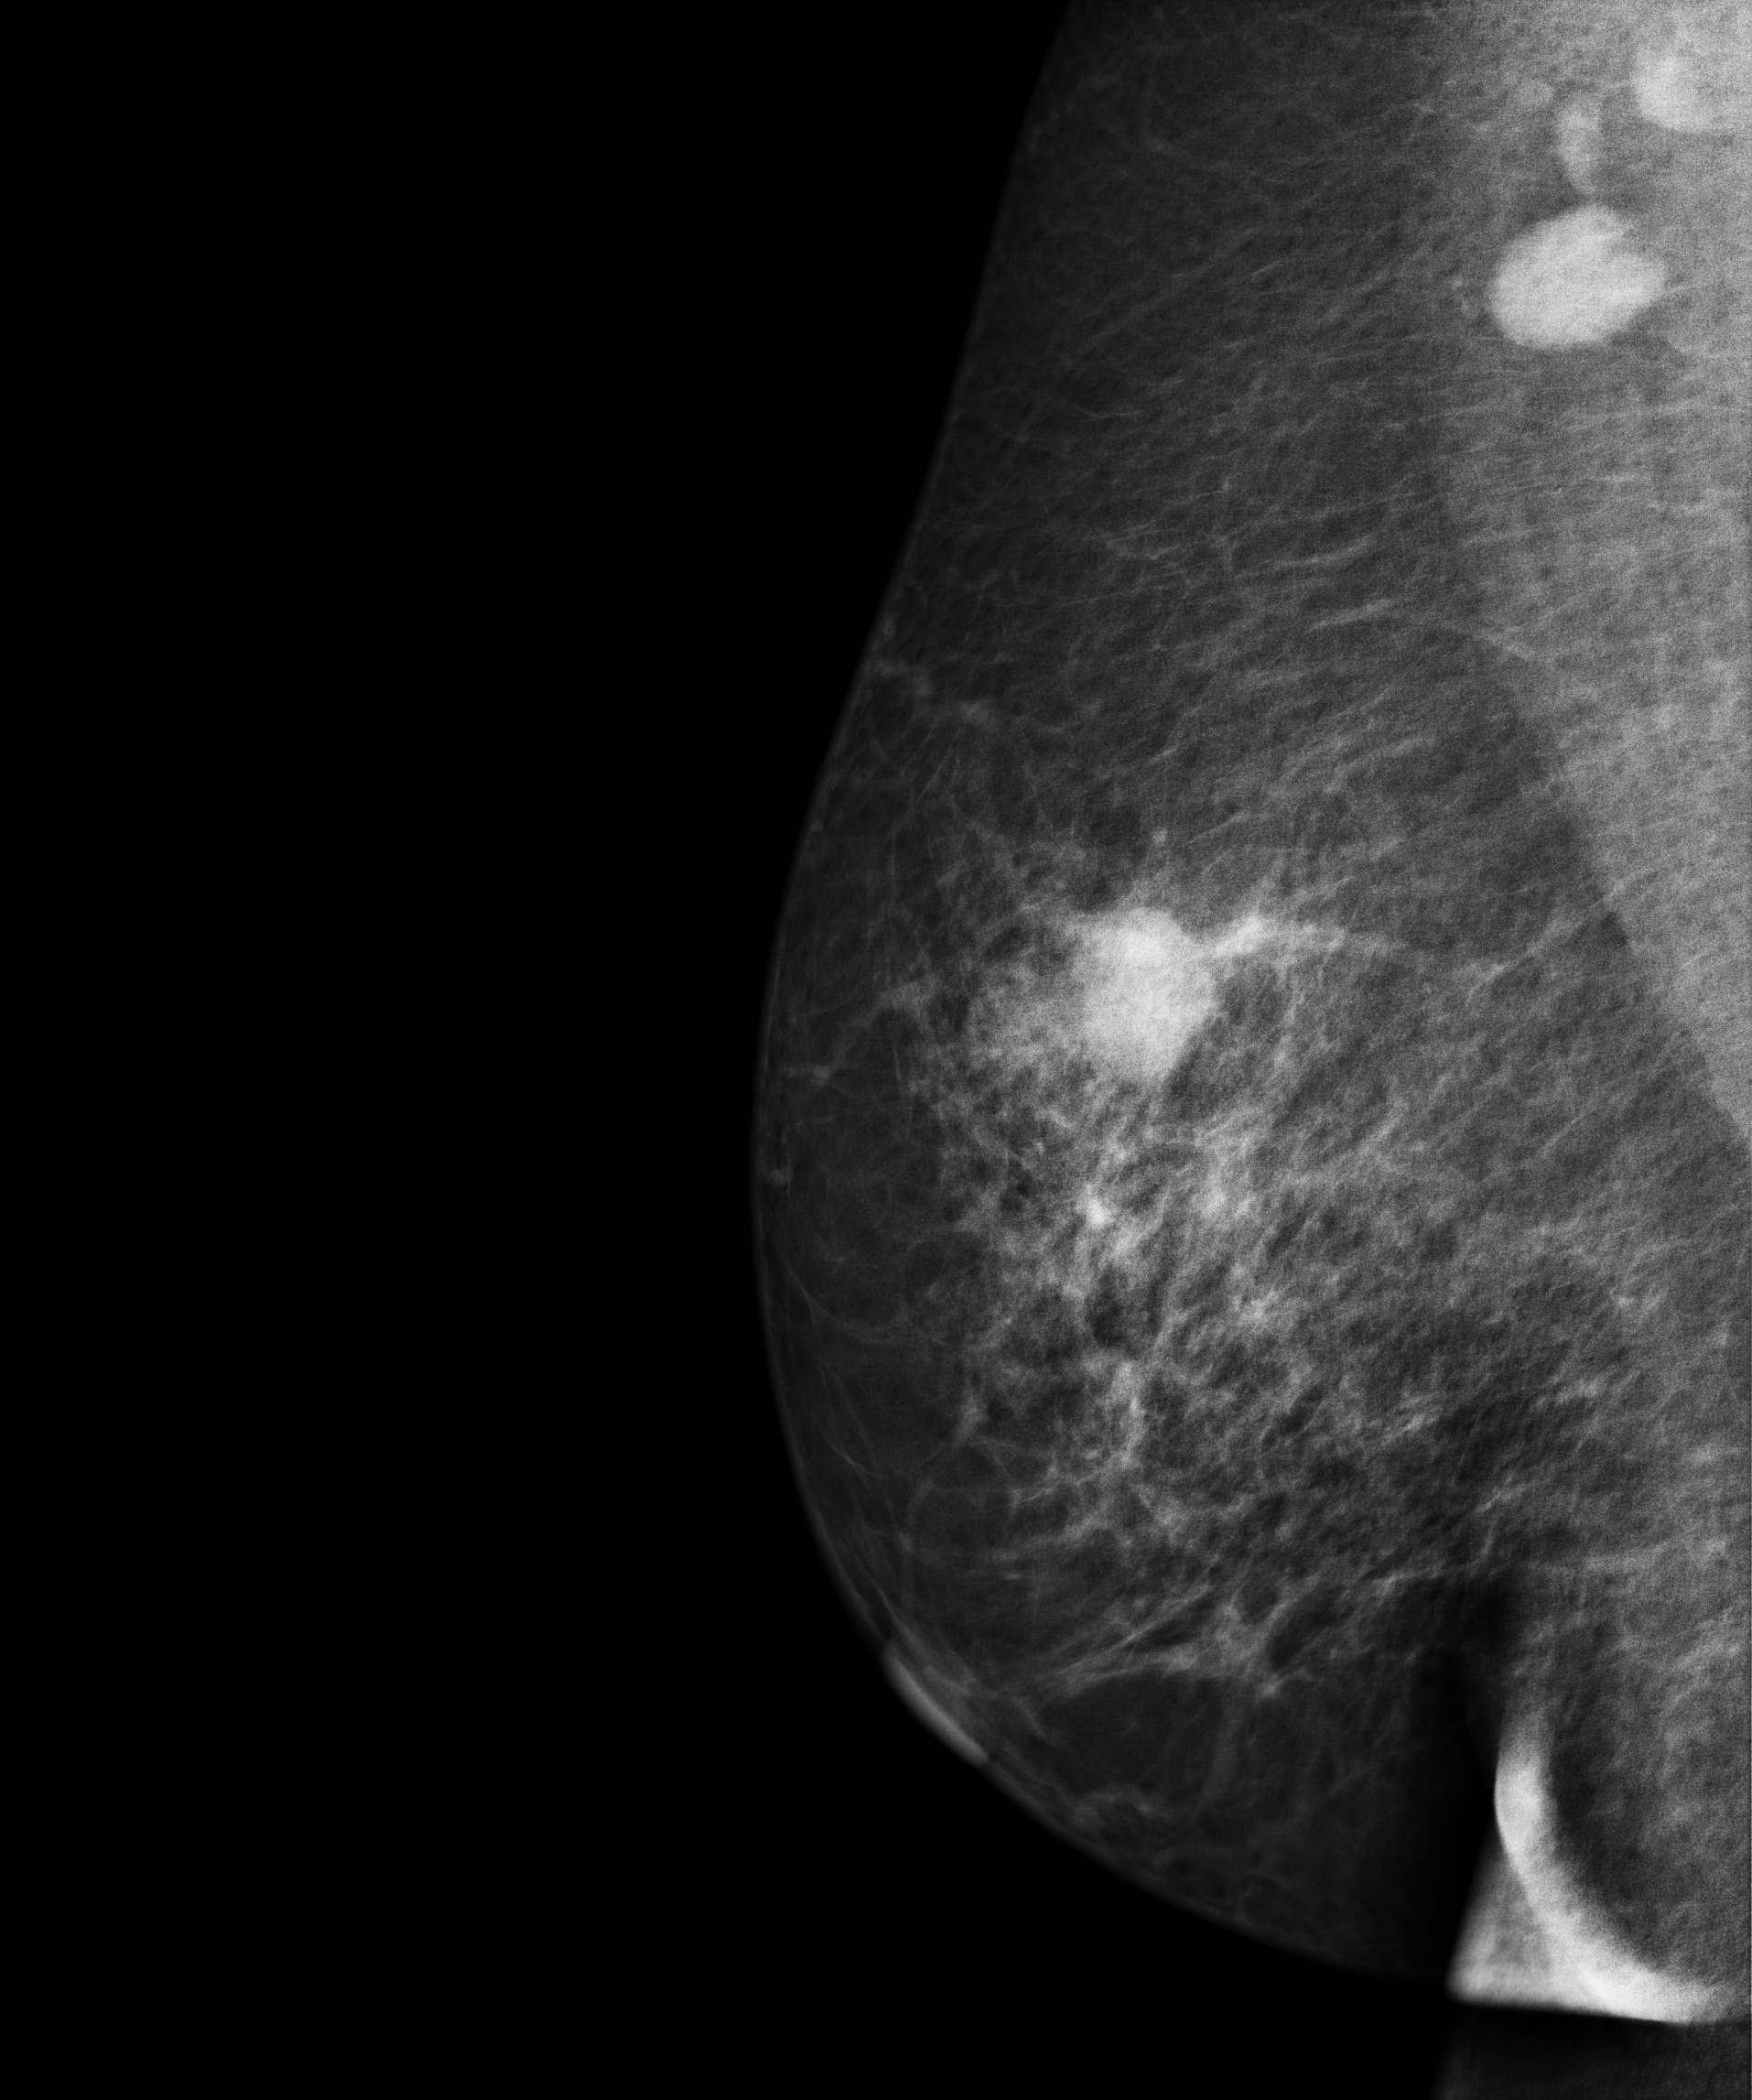
Right-breast mammogram, medio-lateral oblique. 49-year-old patient.
This breast has a mass, biopsy-confirmed malignant.